Left-breast mammogram, cranio-caudal. 77-year-old patient.
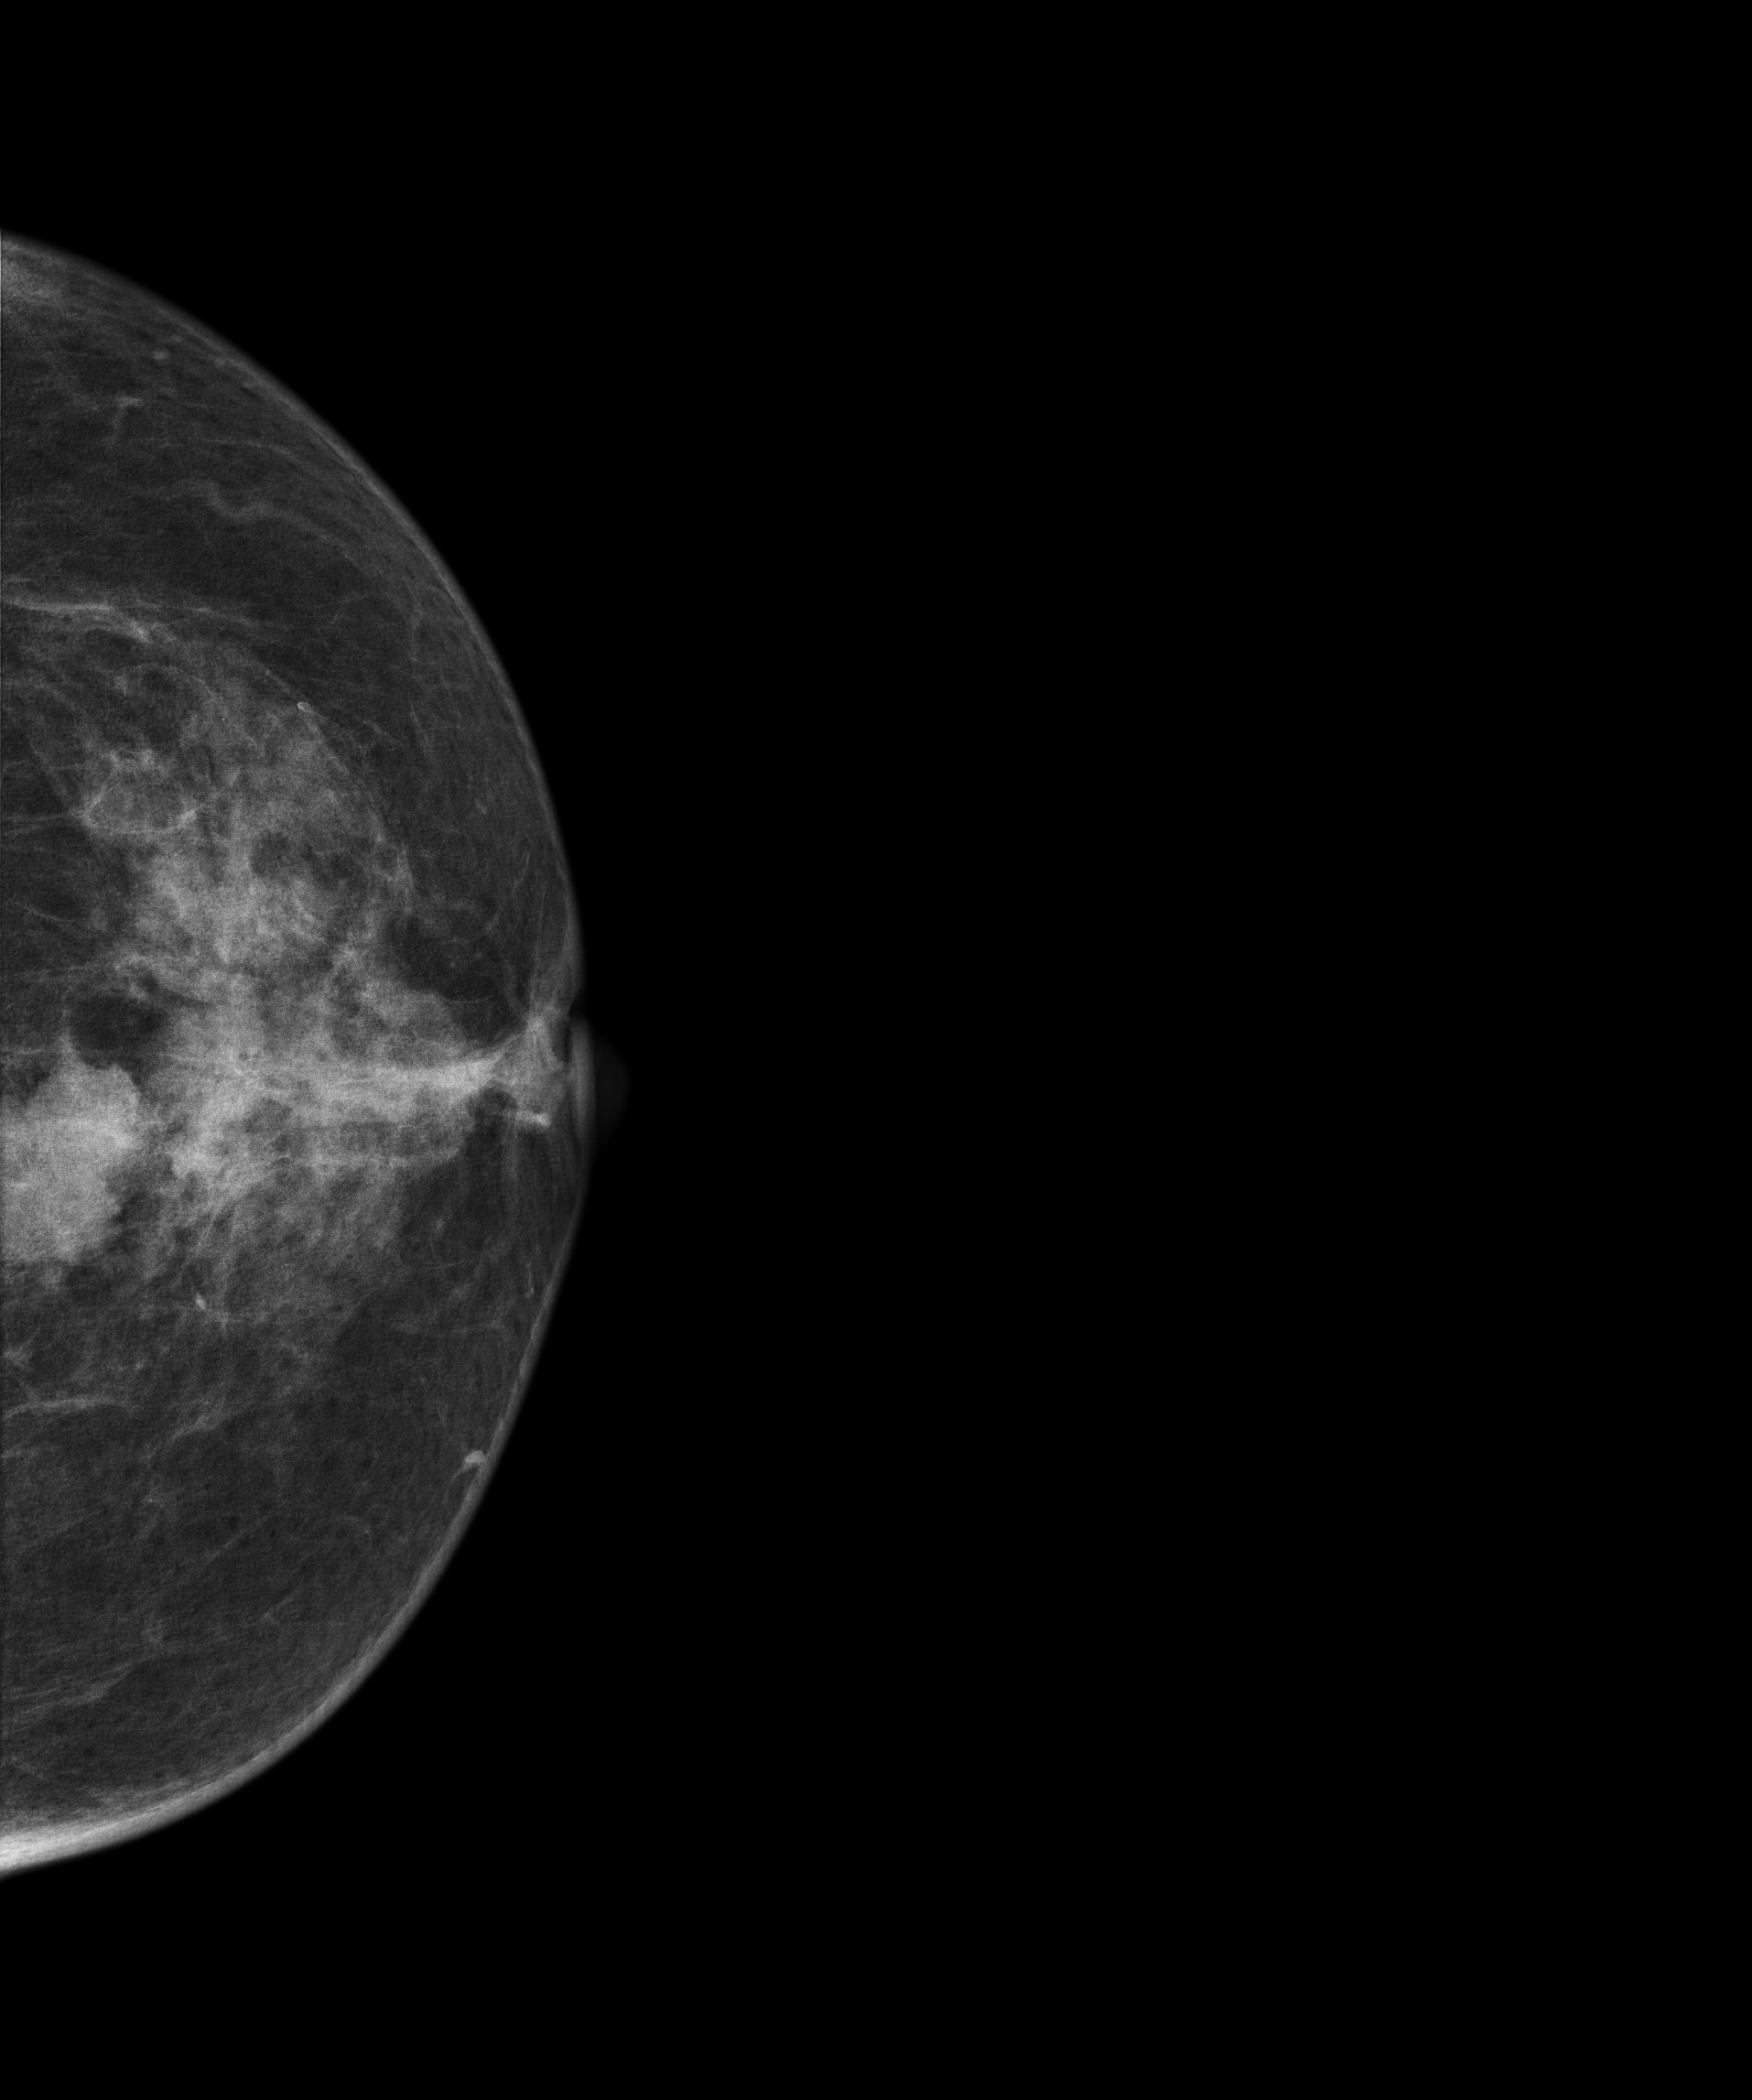
This breast has a mass, biopsy-proven malignant. Molecular subtype: luminal B.